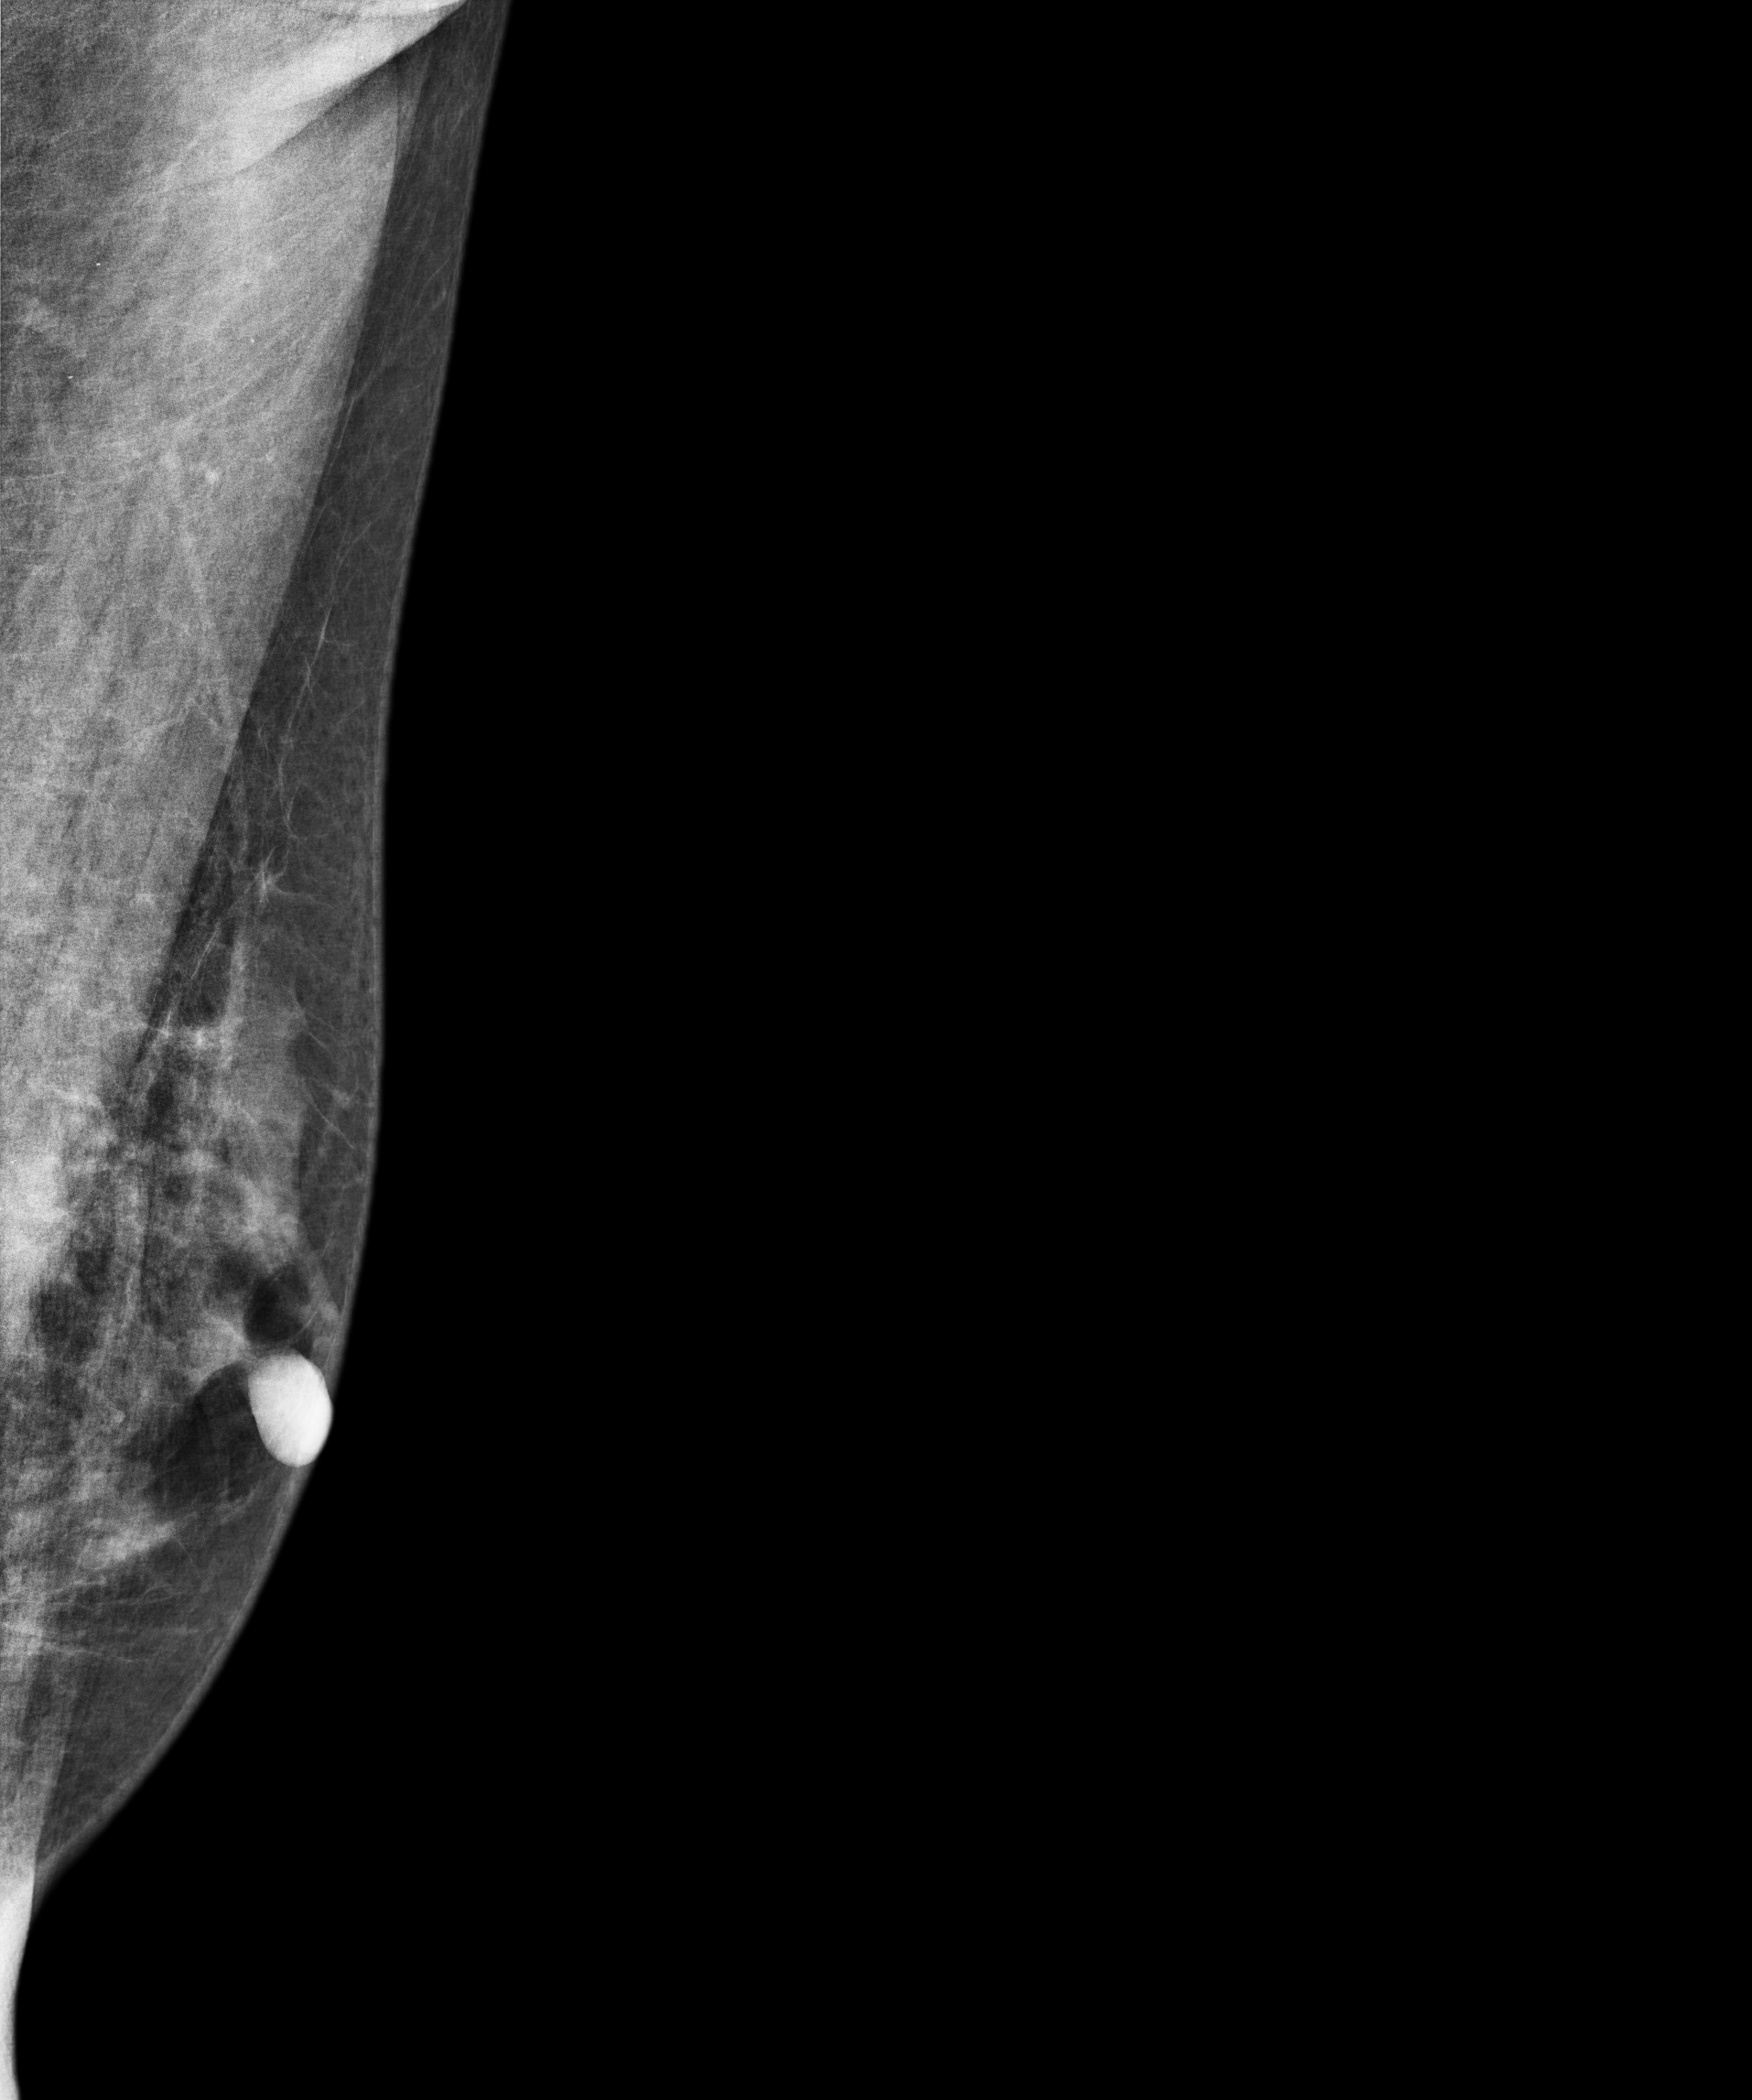
Digital mammography. Left breast, MLO projection. Patient age 45.
This breast has a mass, biopsy-confirmed malignant.